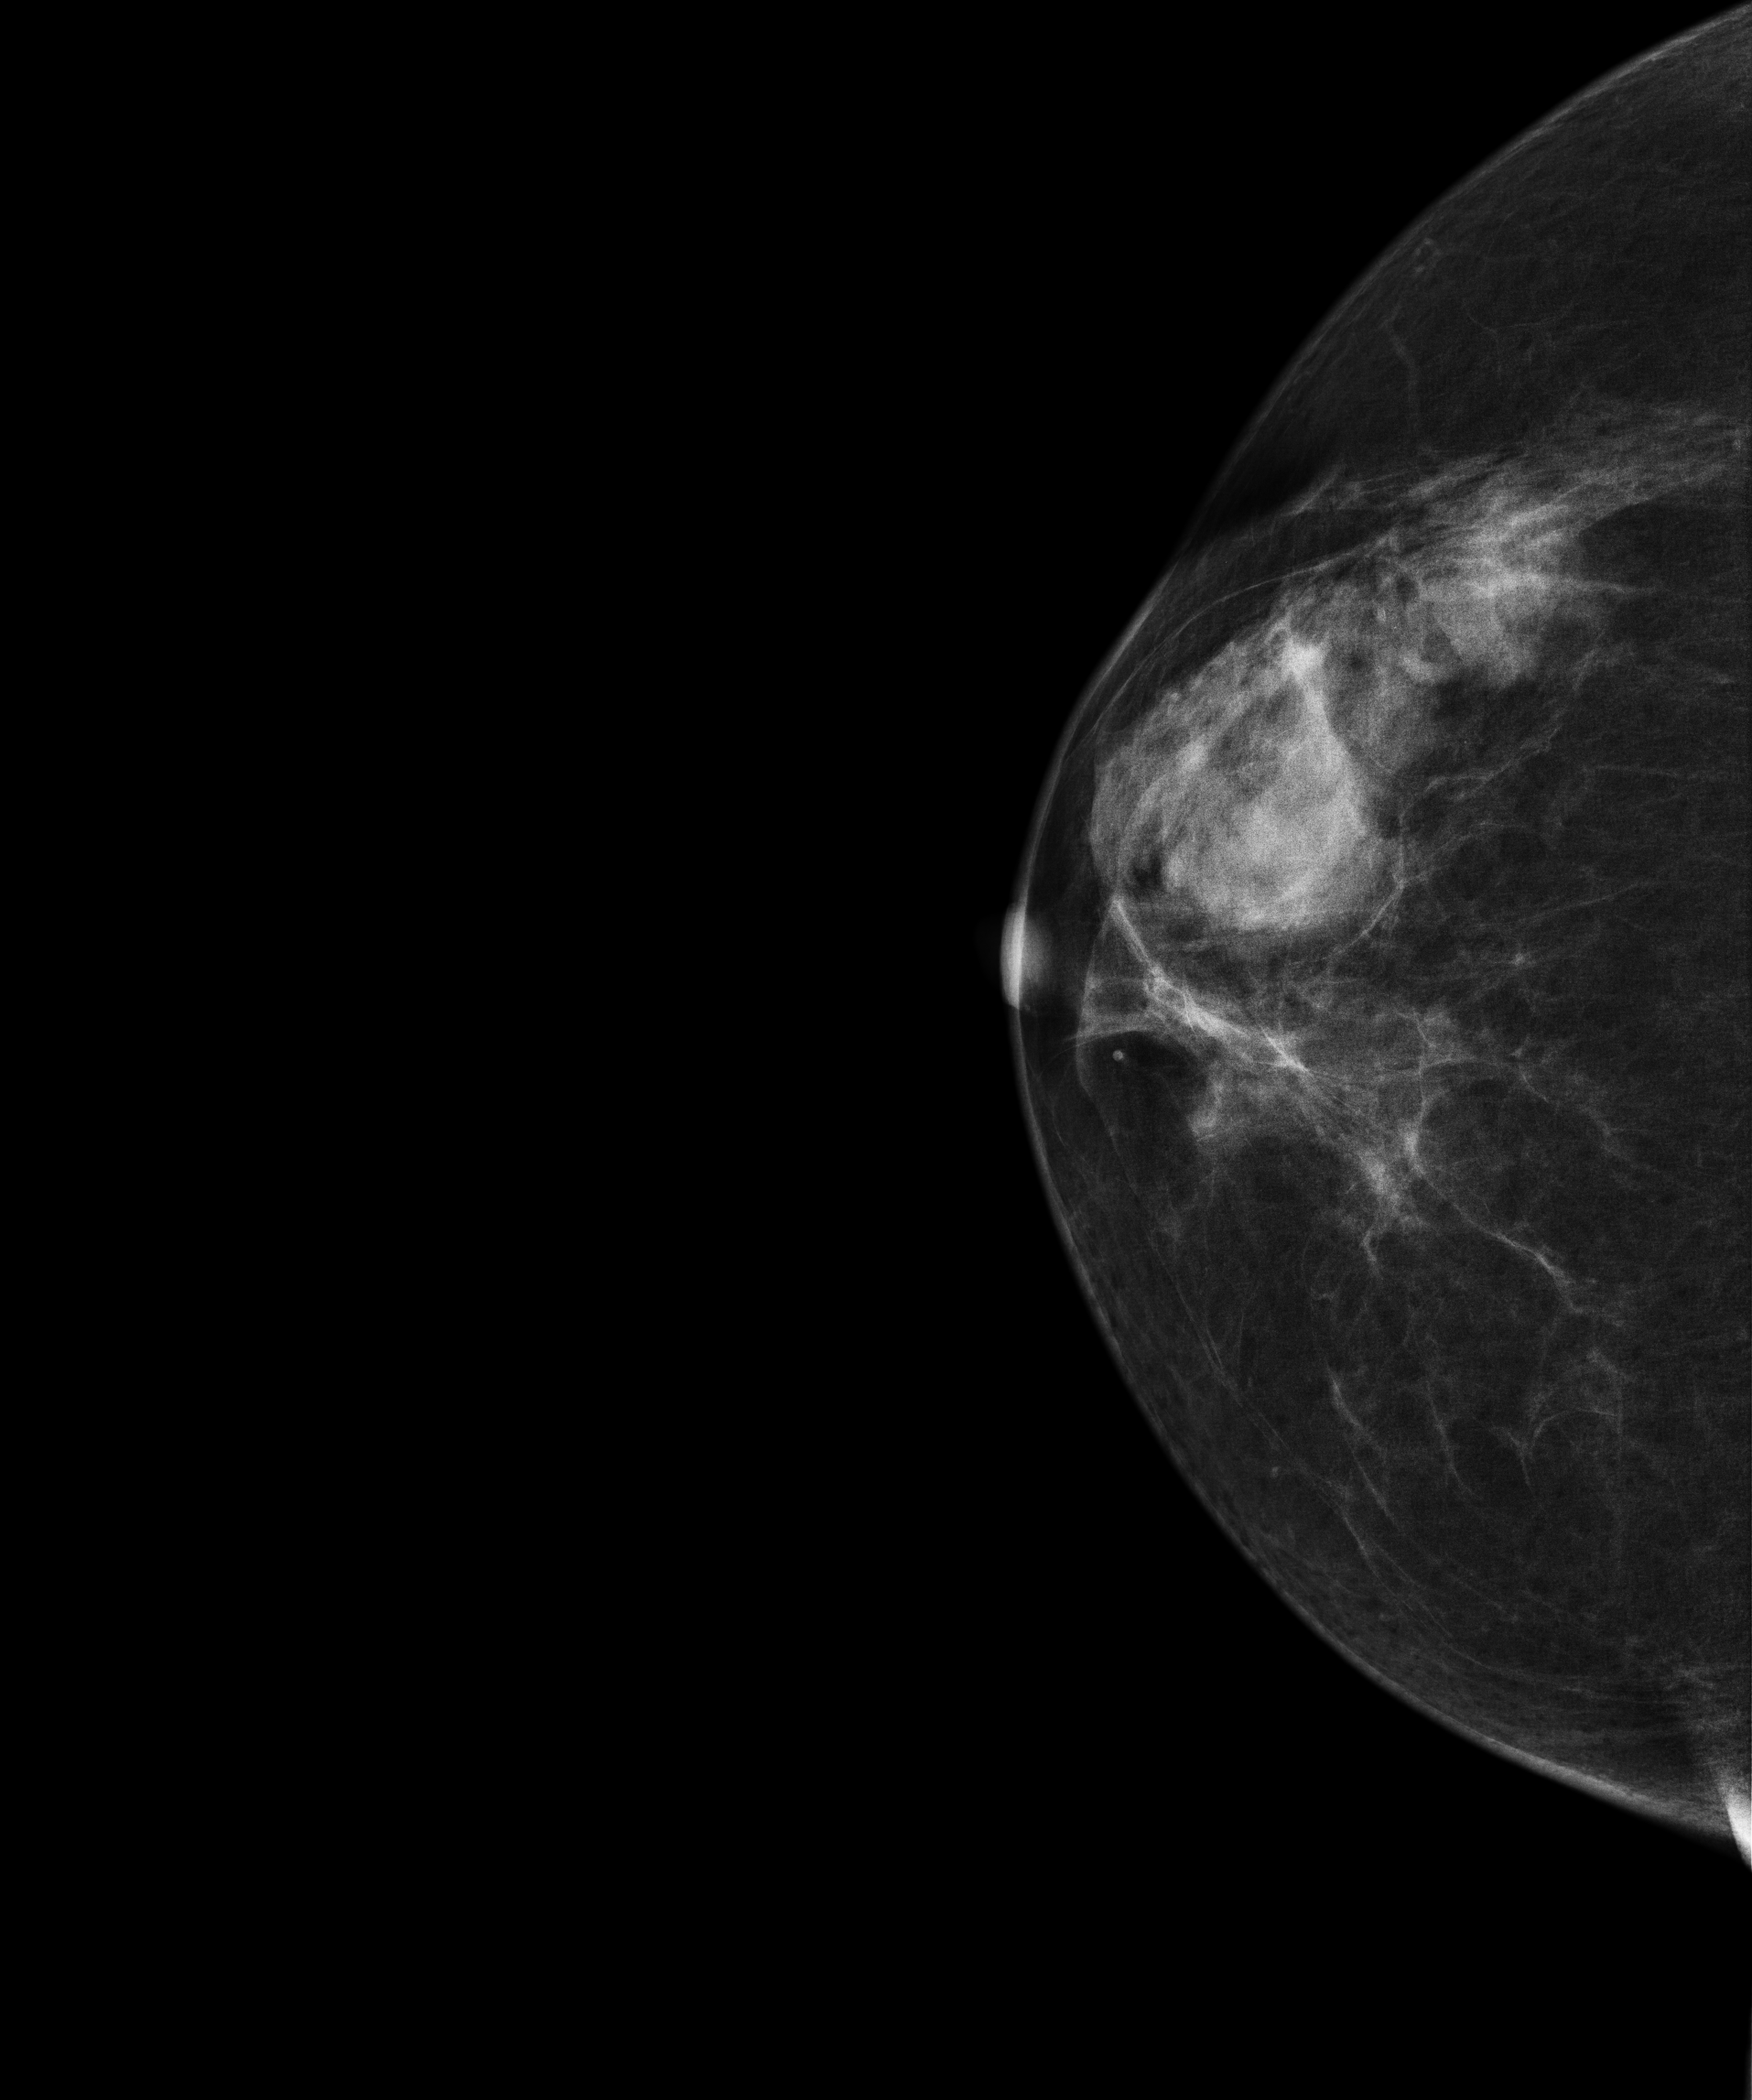
Mammogram — right CC. Patient age 55.
This breast has a mass, biopsy-confirmed malignant.